Mammogram, left breast, cranio-caudal view. 81 y/o patient.
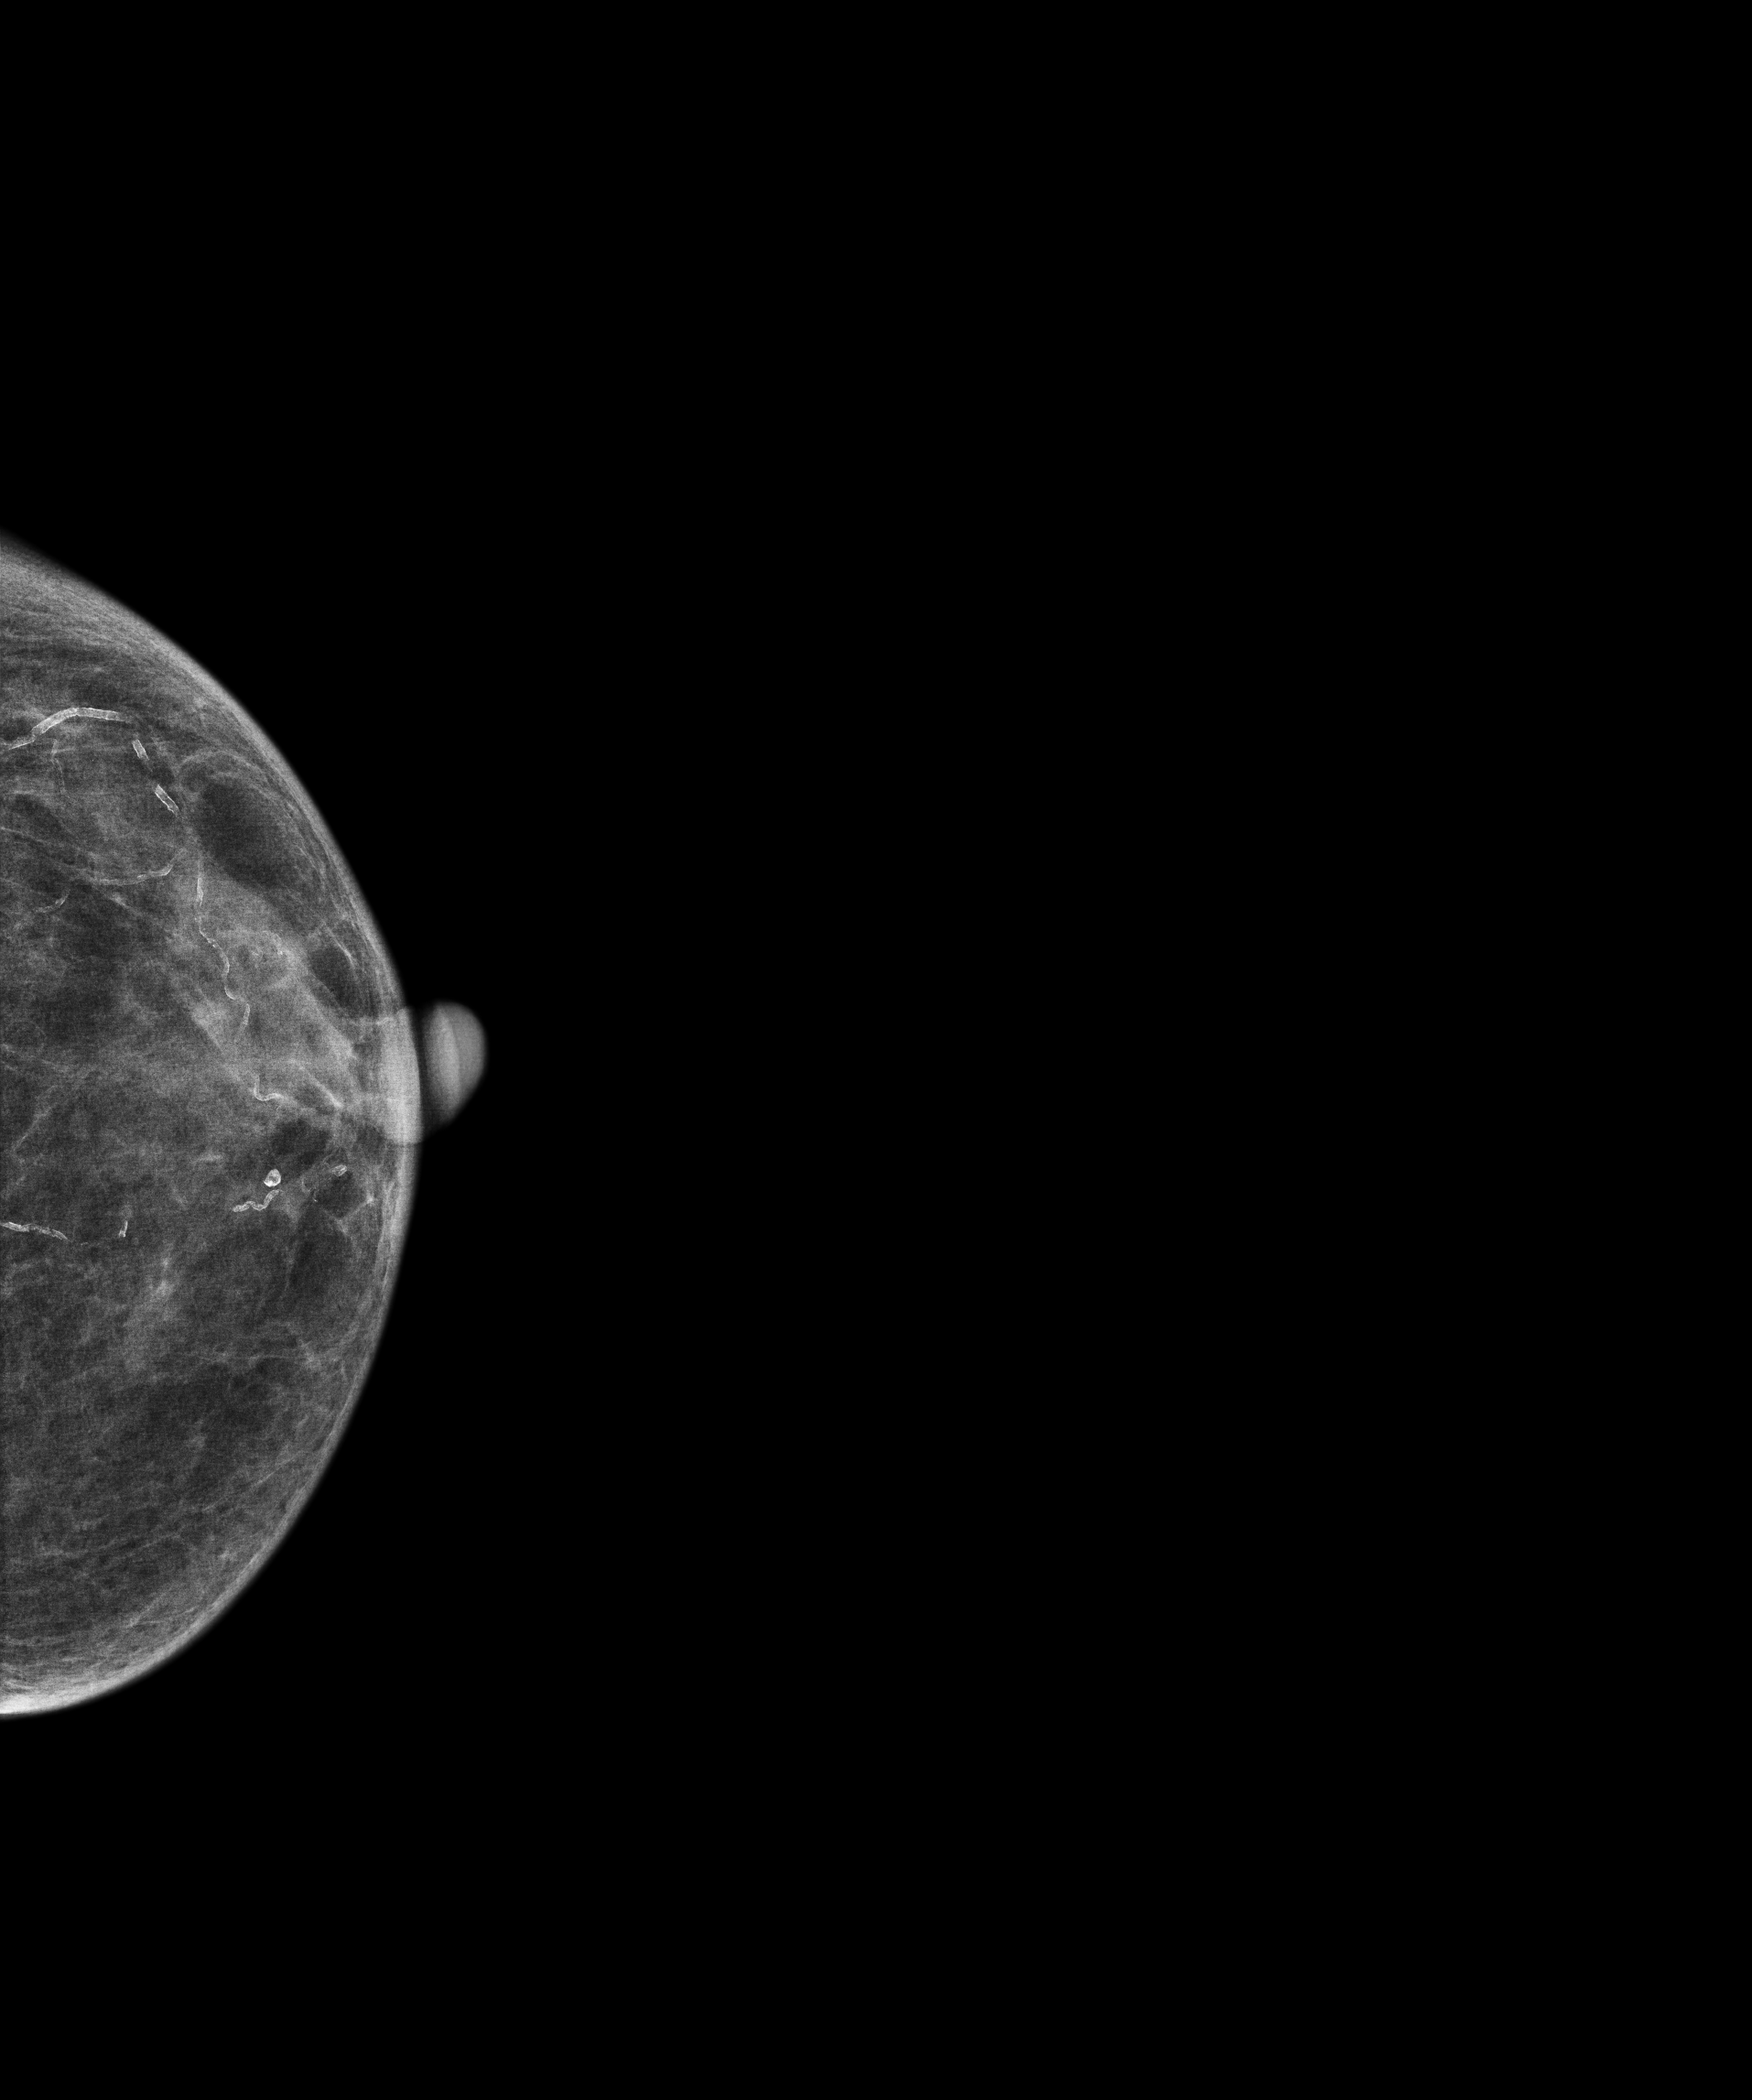
Contralateral breast — no documented abnormality on this side.